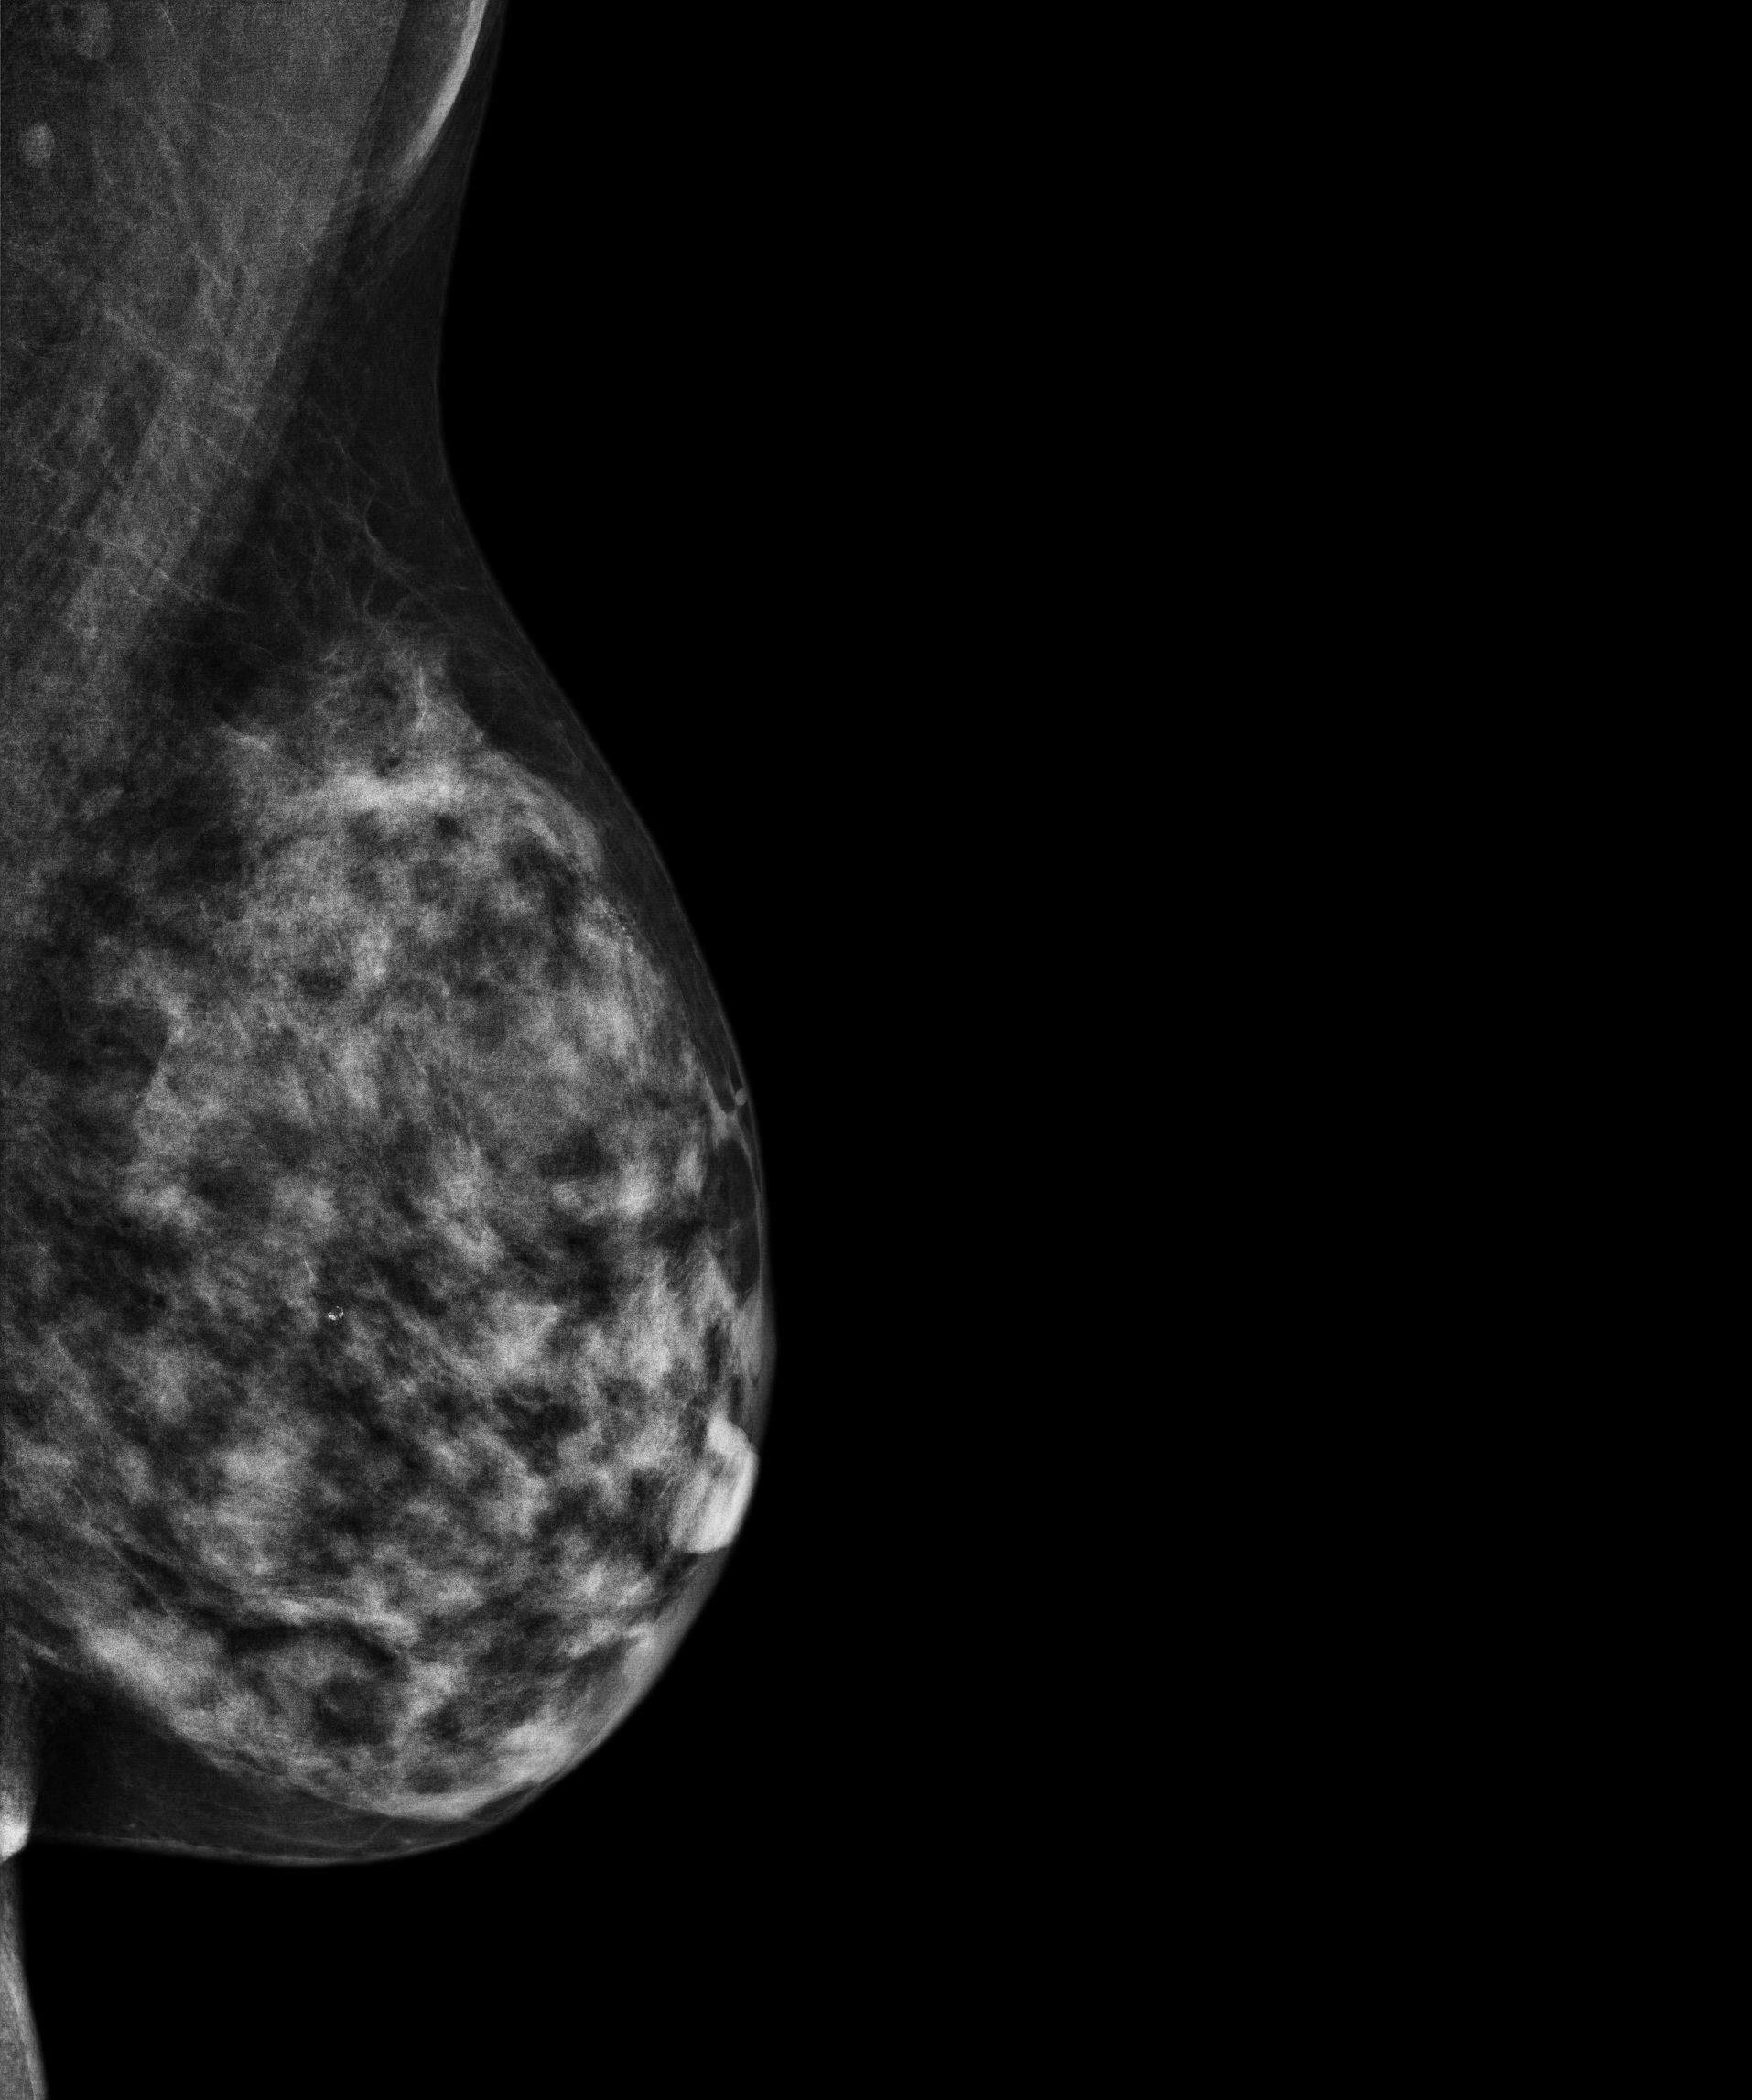
Mammogram — left MLO. Patient age 49.
This breast has calcifications, biopsy-confirmed benign.